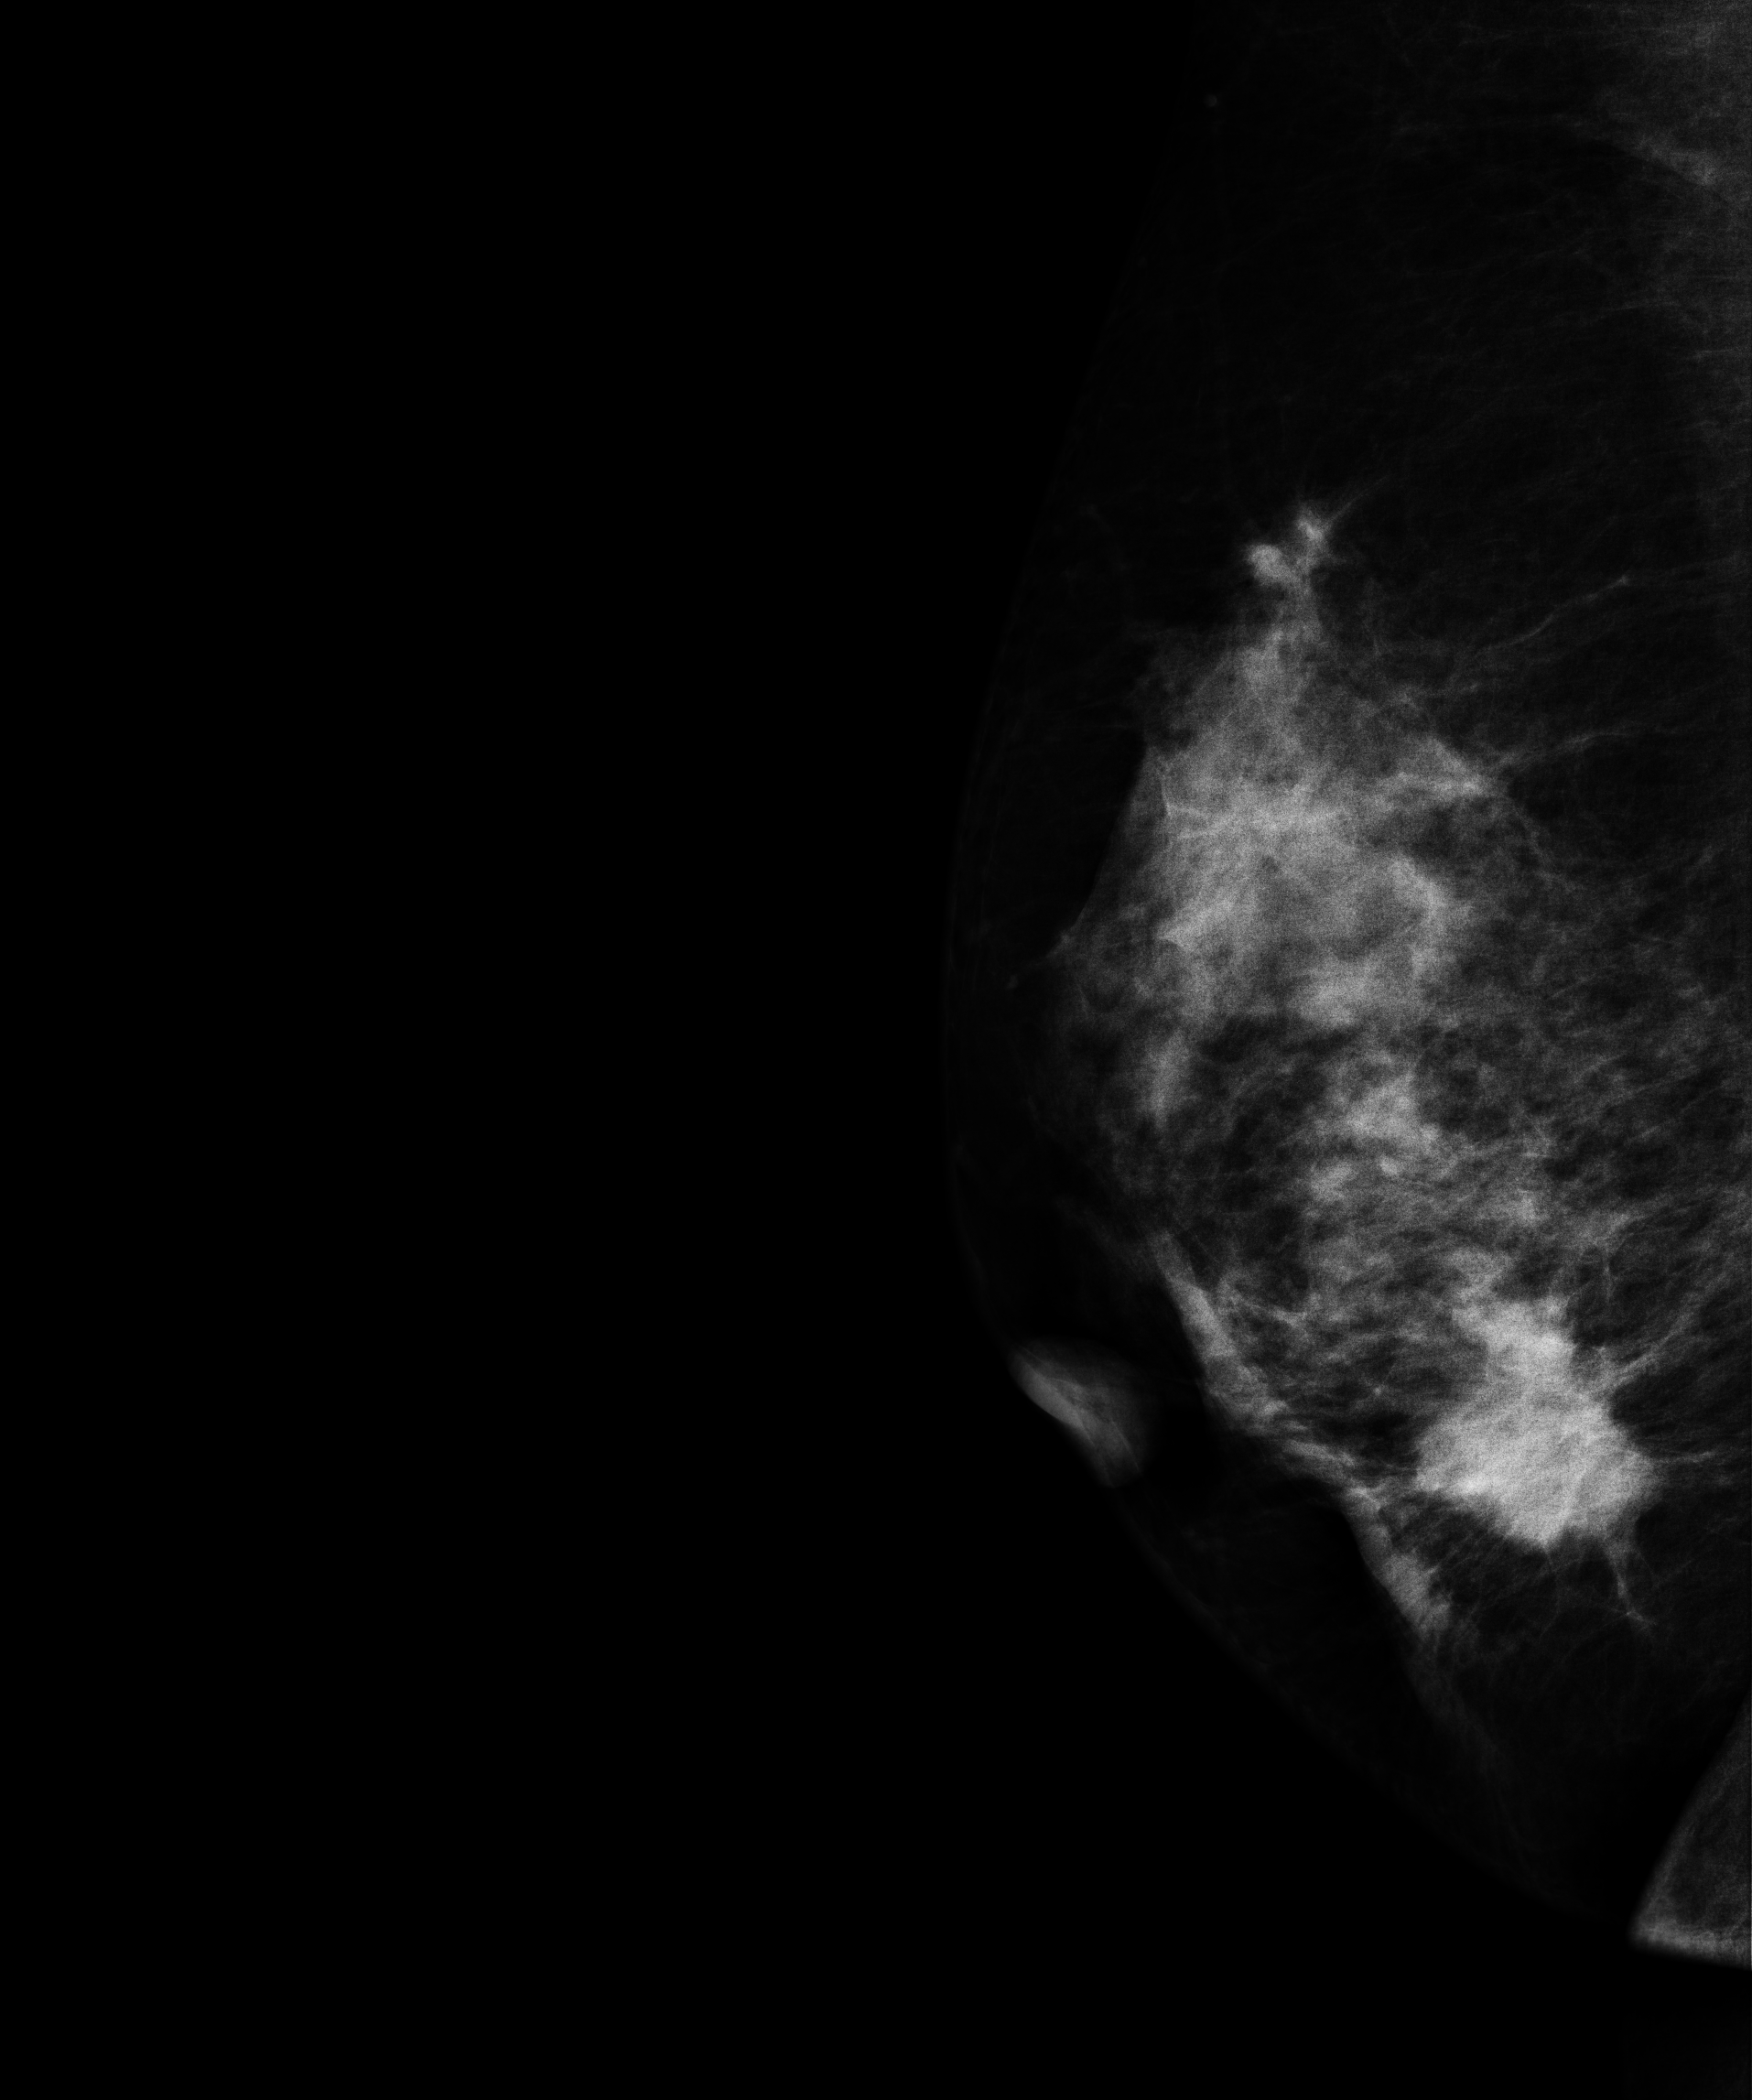
Mammogram, right breast, medio-lateral oblique view. Patient age 44.
This breast has a mass, histologically confirmed malignant. Molecular subtype: luminal B.